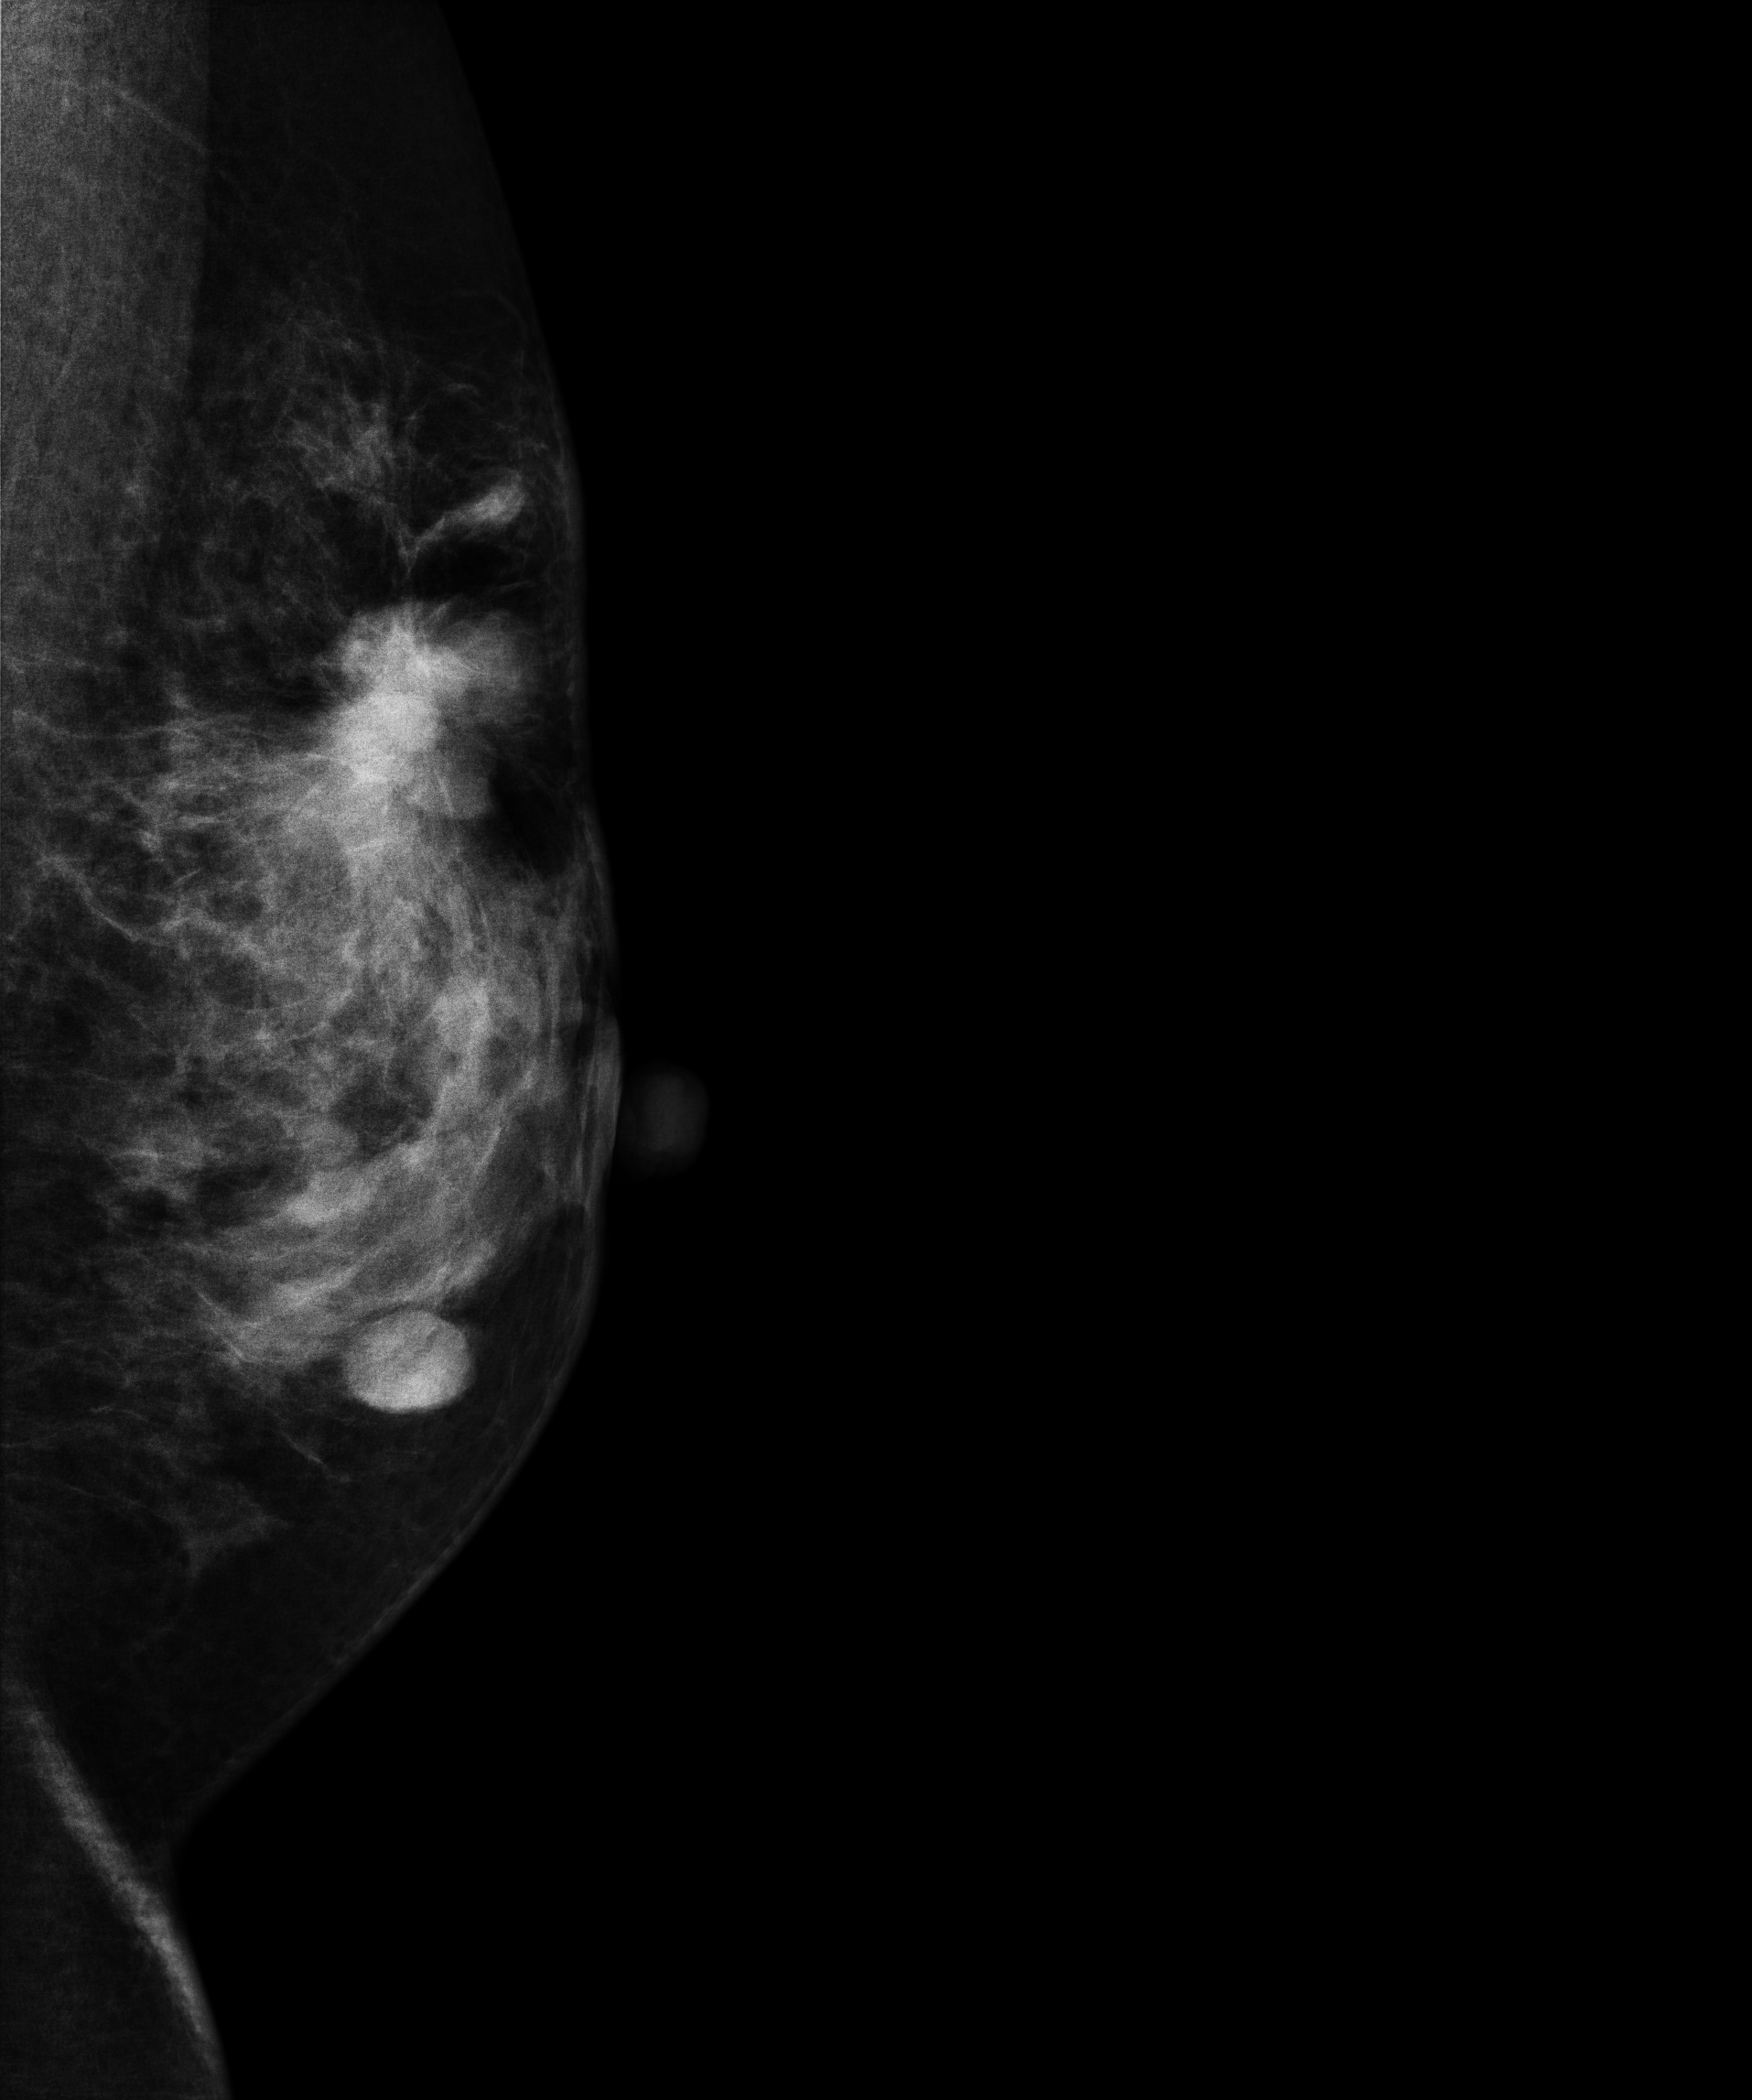
Mammogram — left MLO. 49 y/o patient.
This breast has a mass, histologically confirmed malignant.